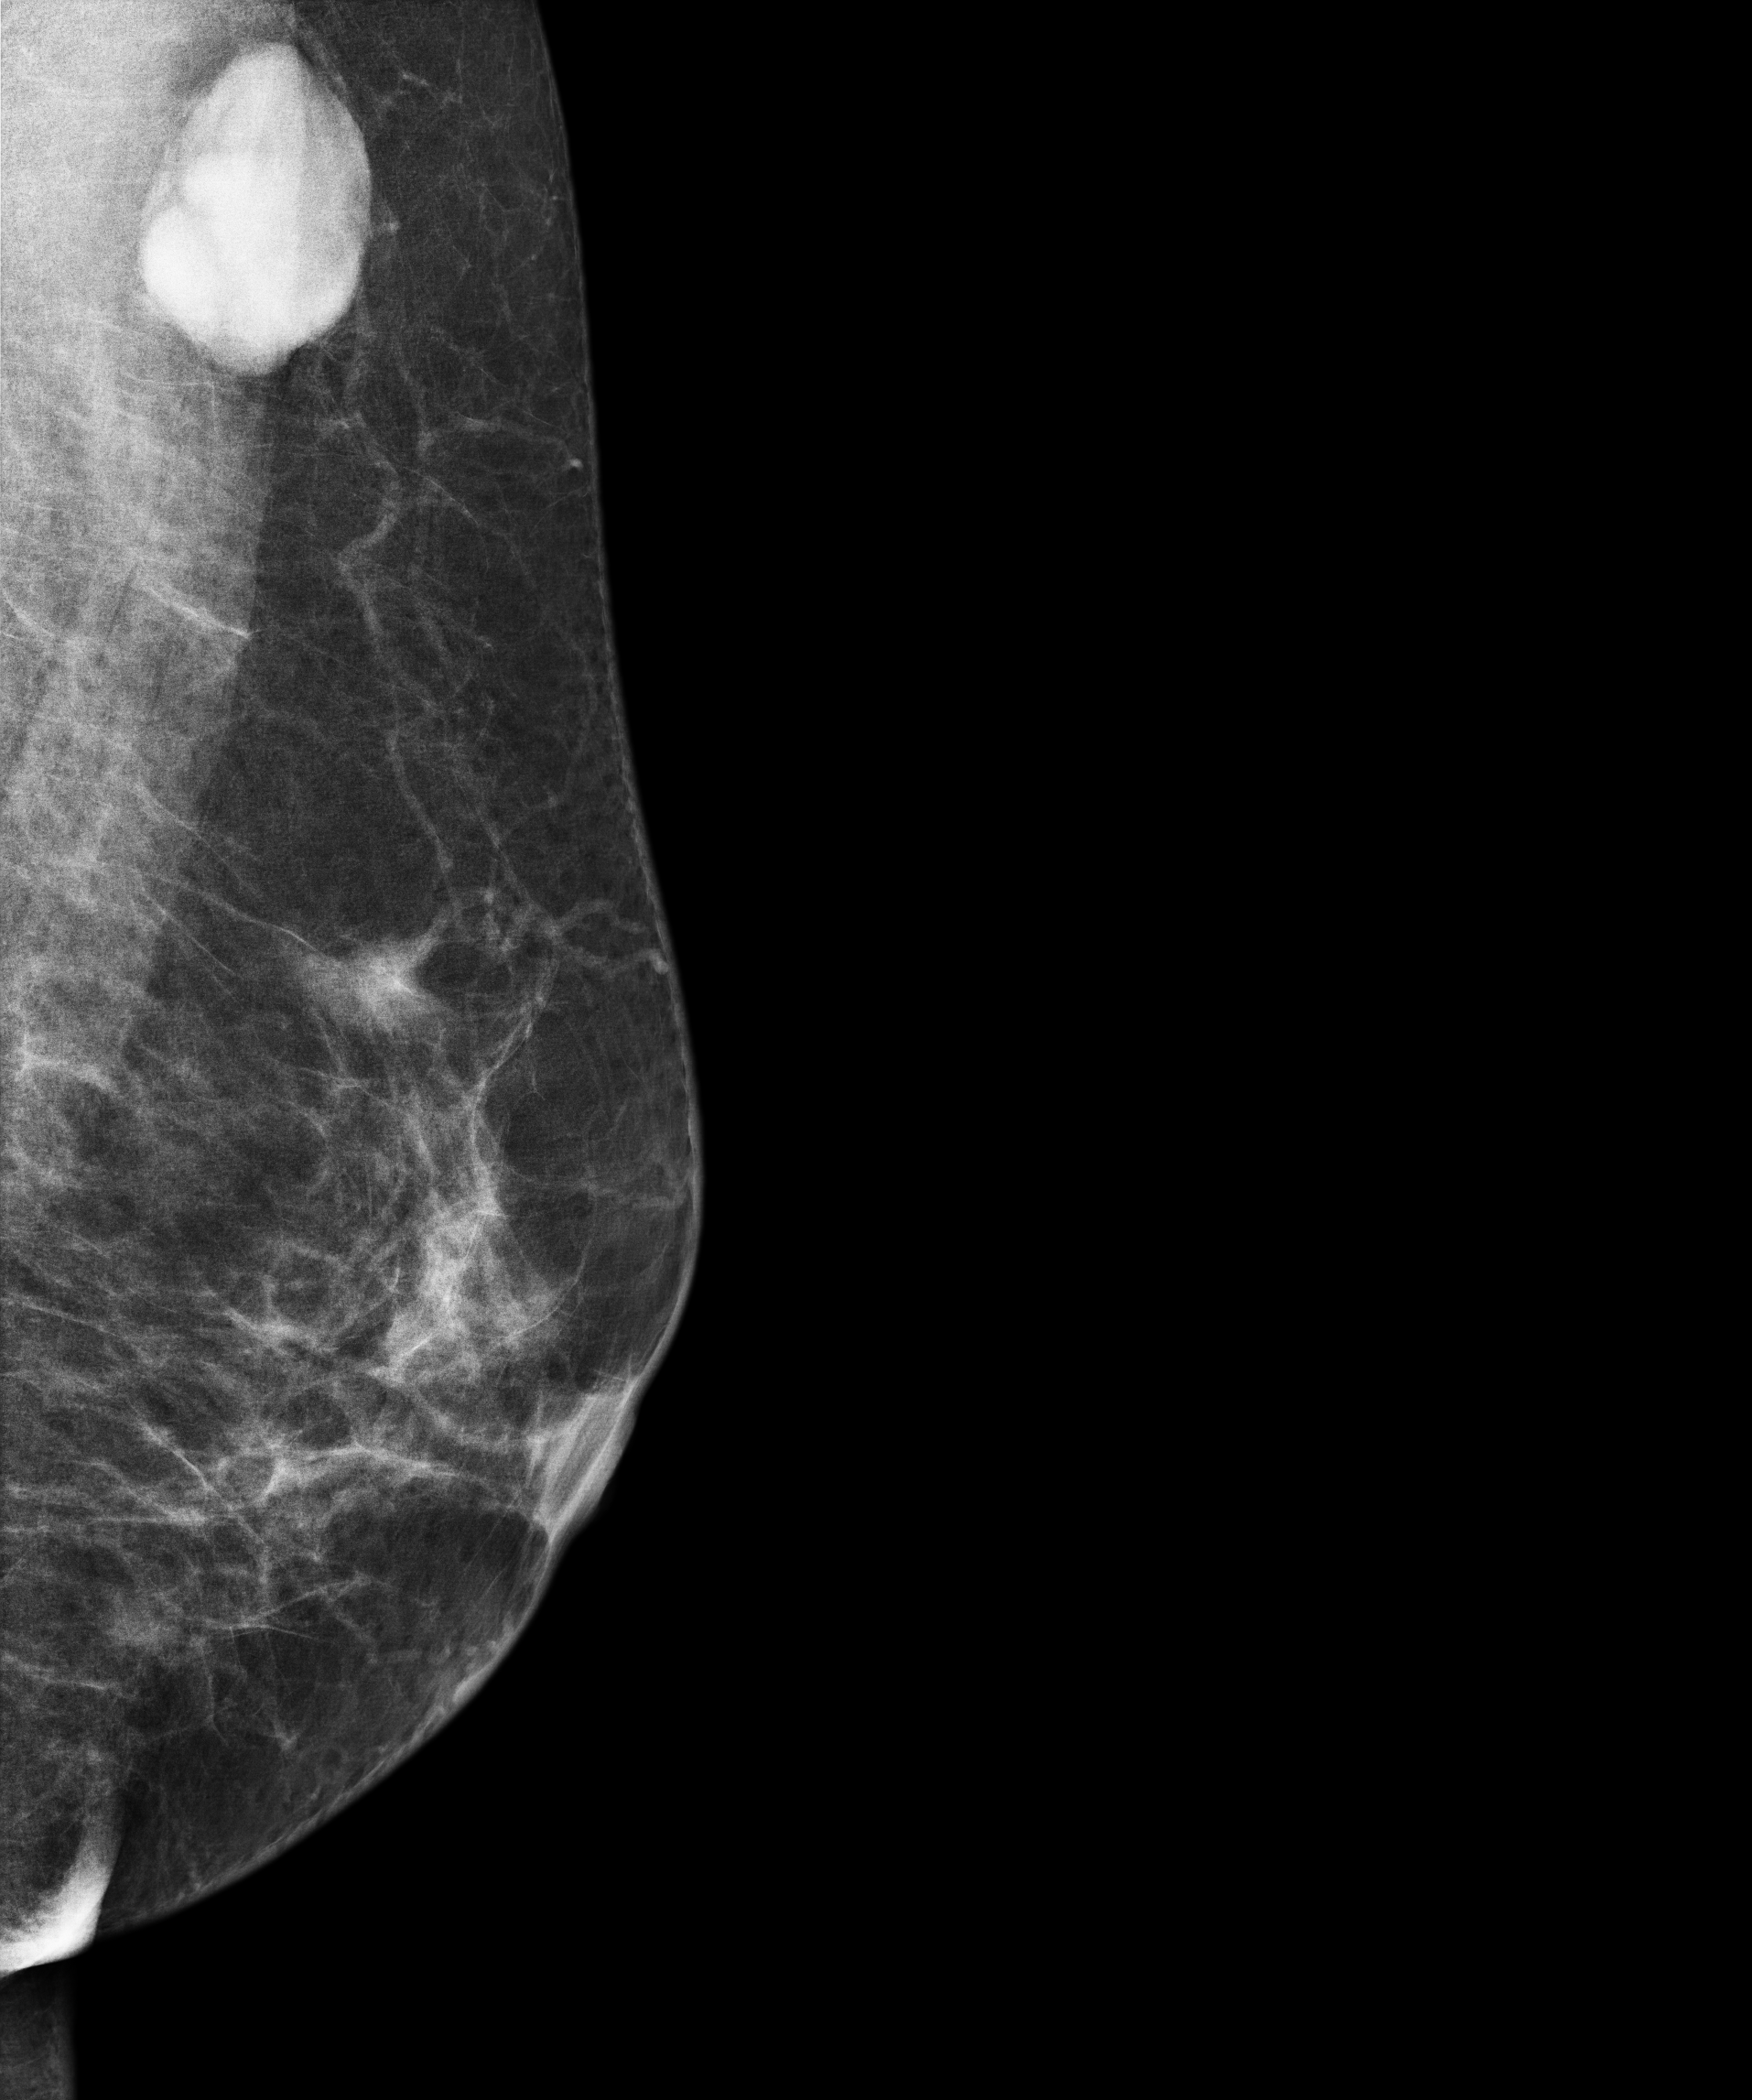
Mammogram — left MLO. Patient age 57.
This breast has a mass, histologically confirmed malignant.